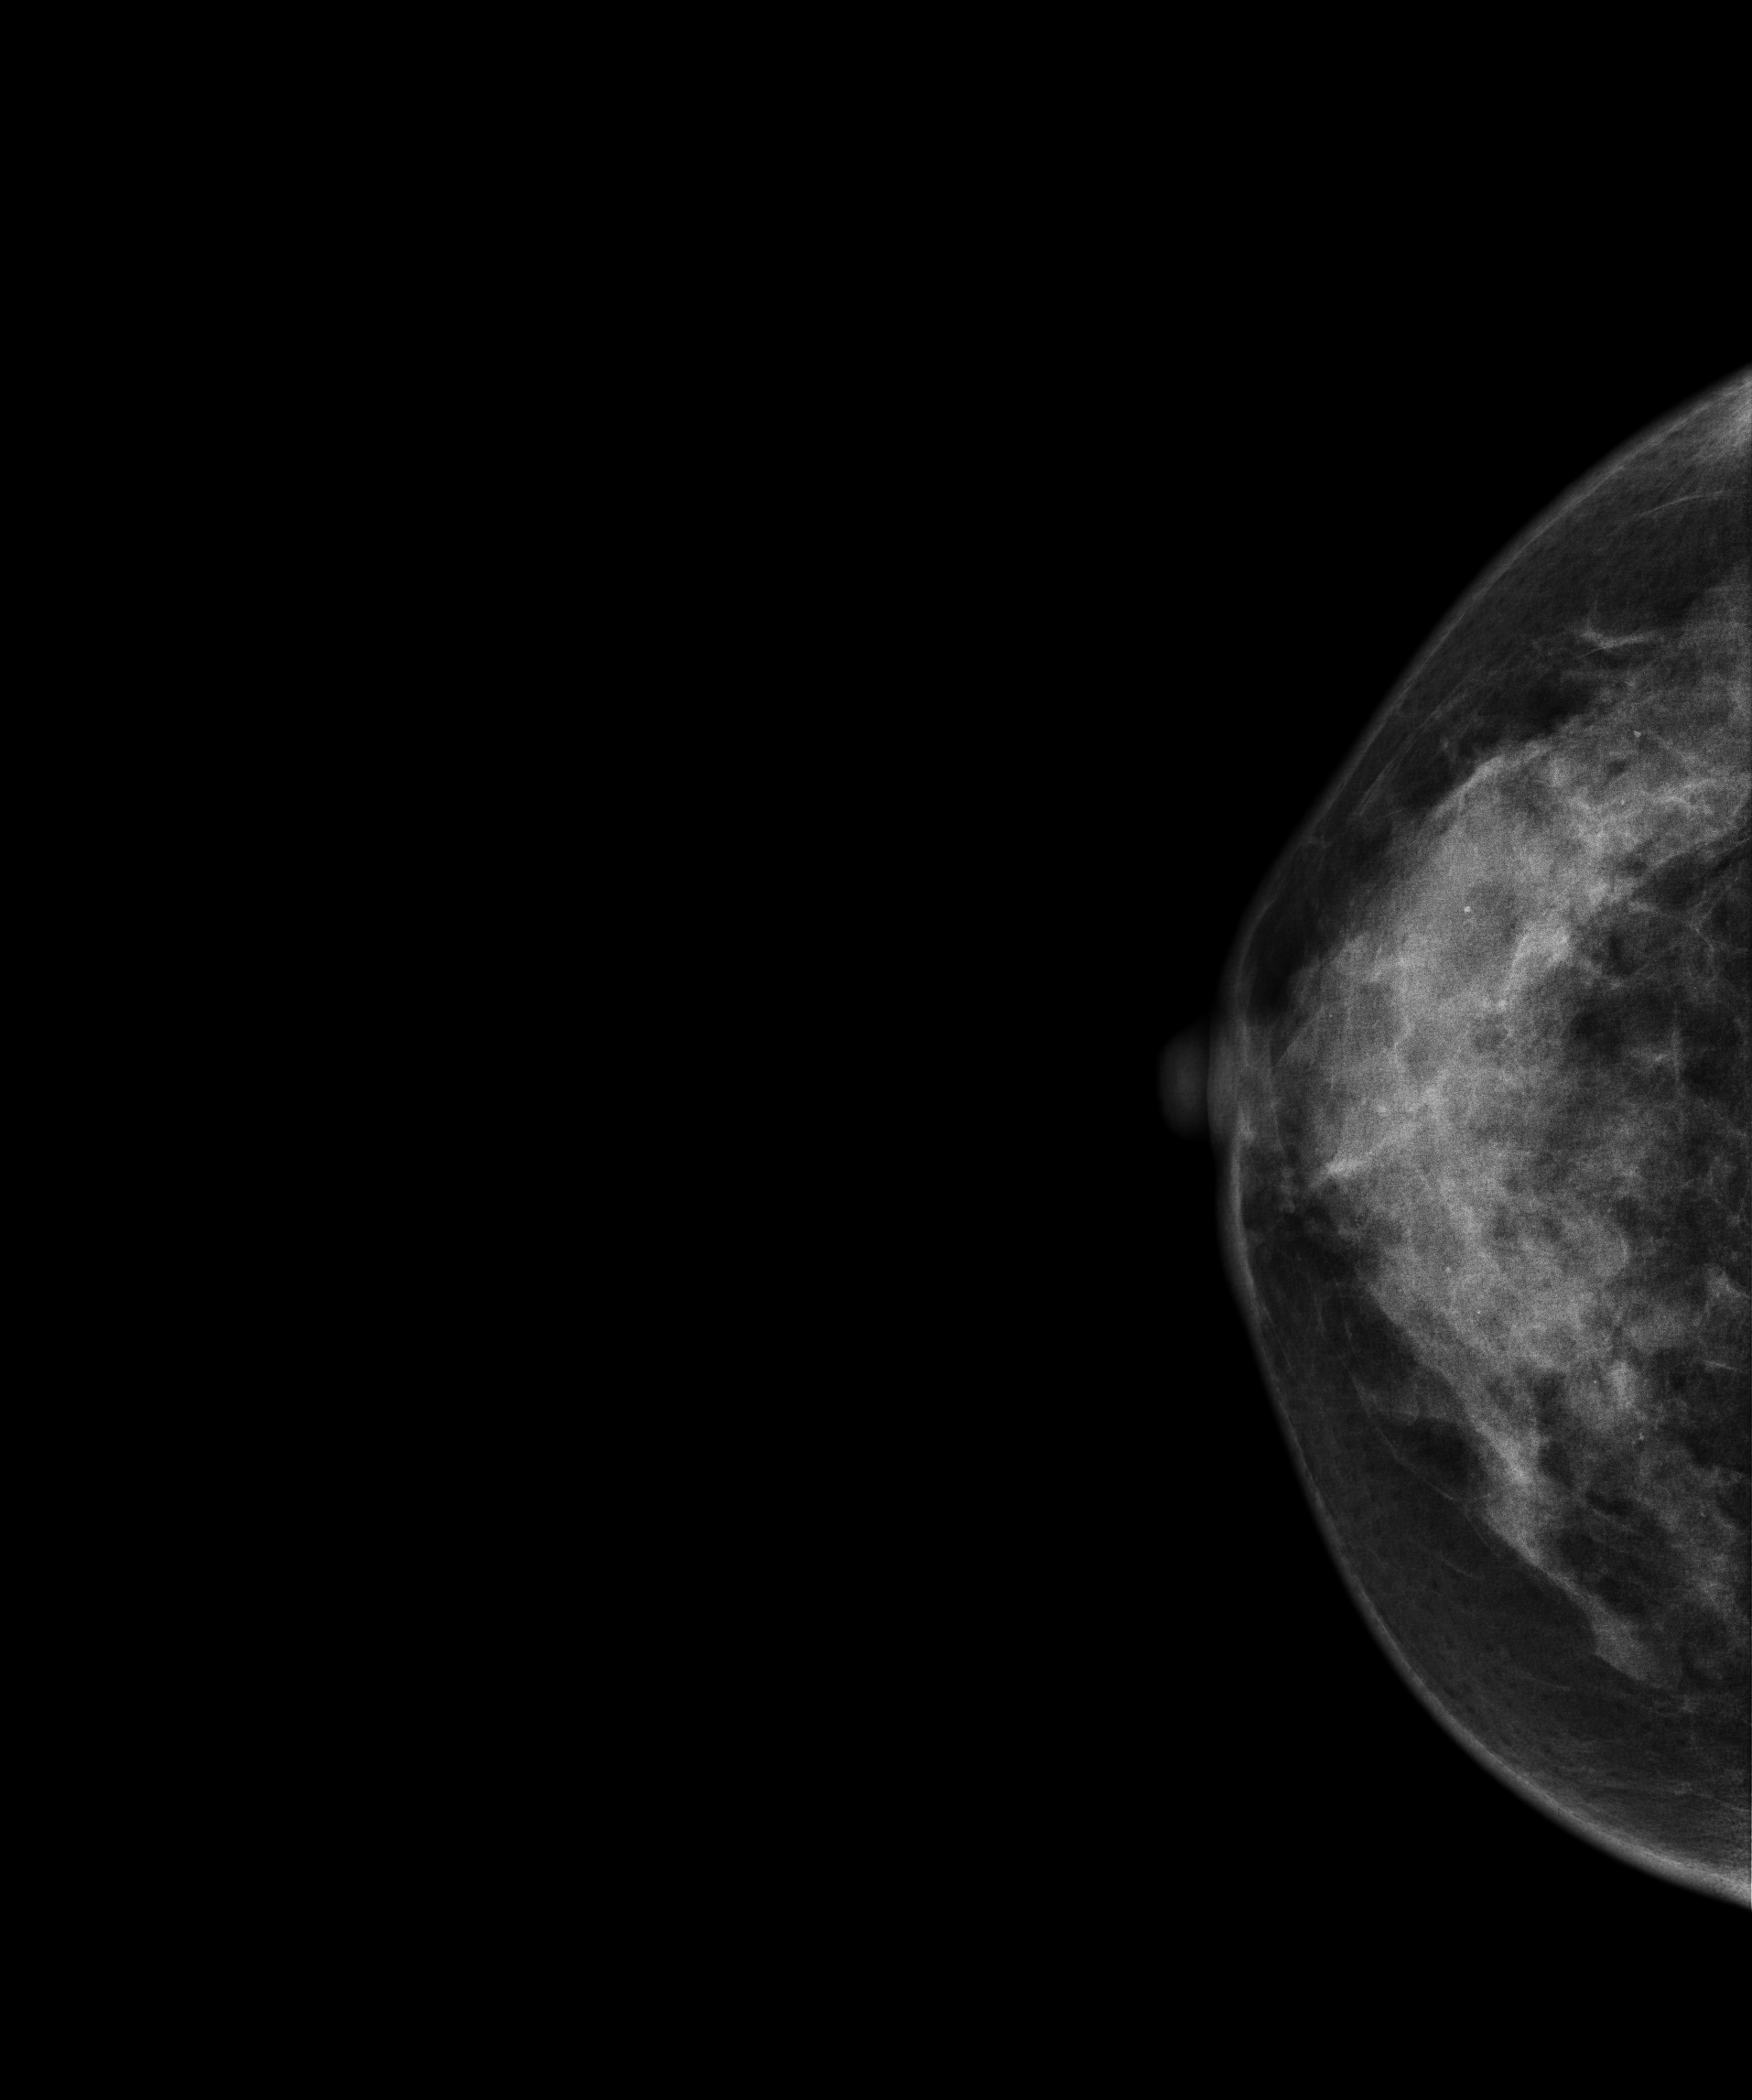
CC mammogram of the right breast. Patient age 49.
Contralateral breast — no documented abnormality on this side.